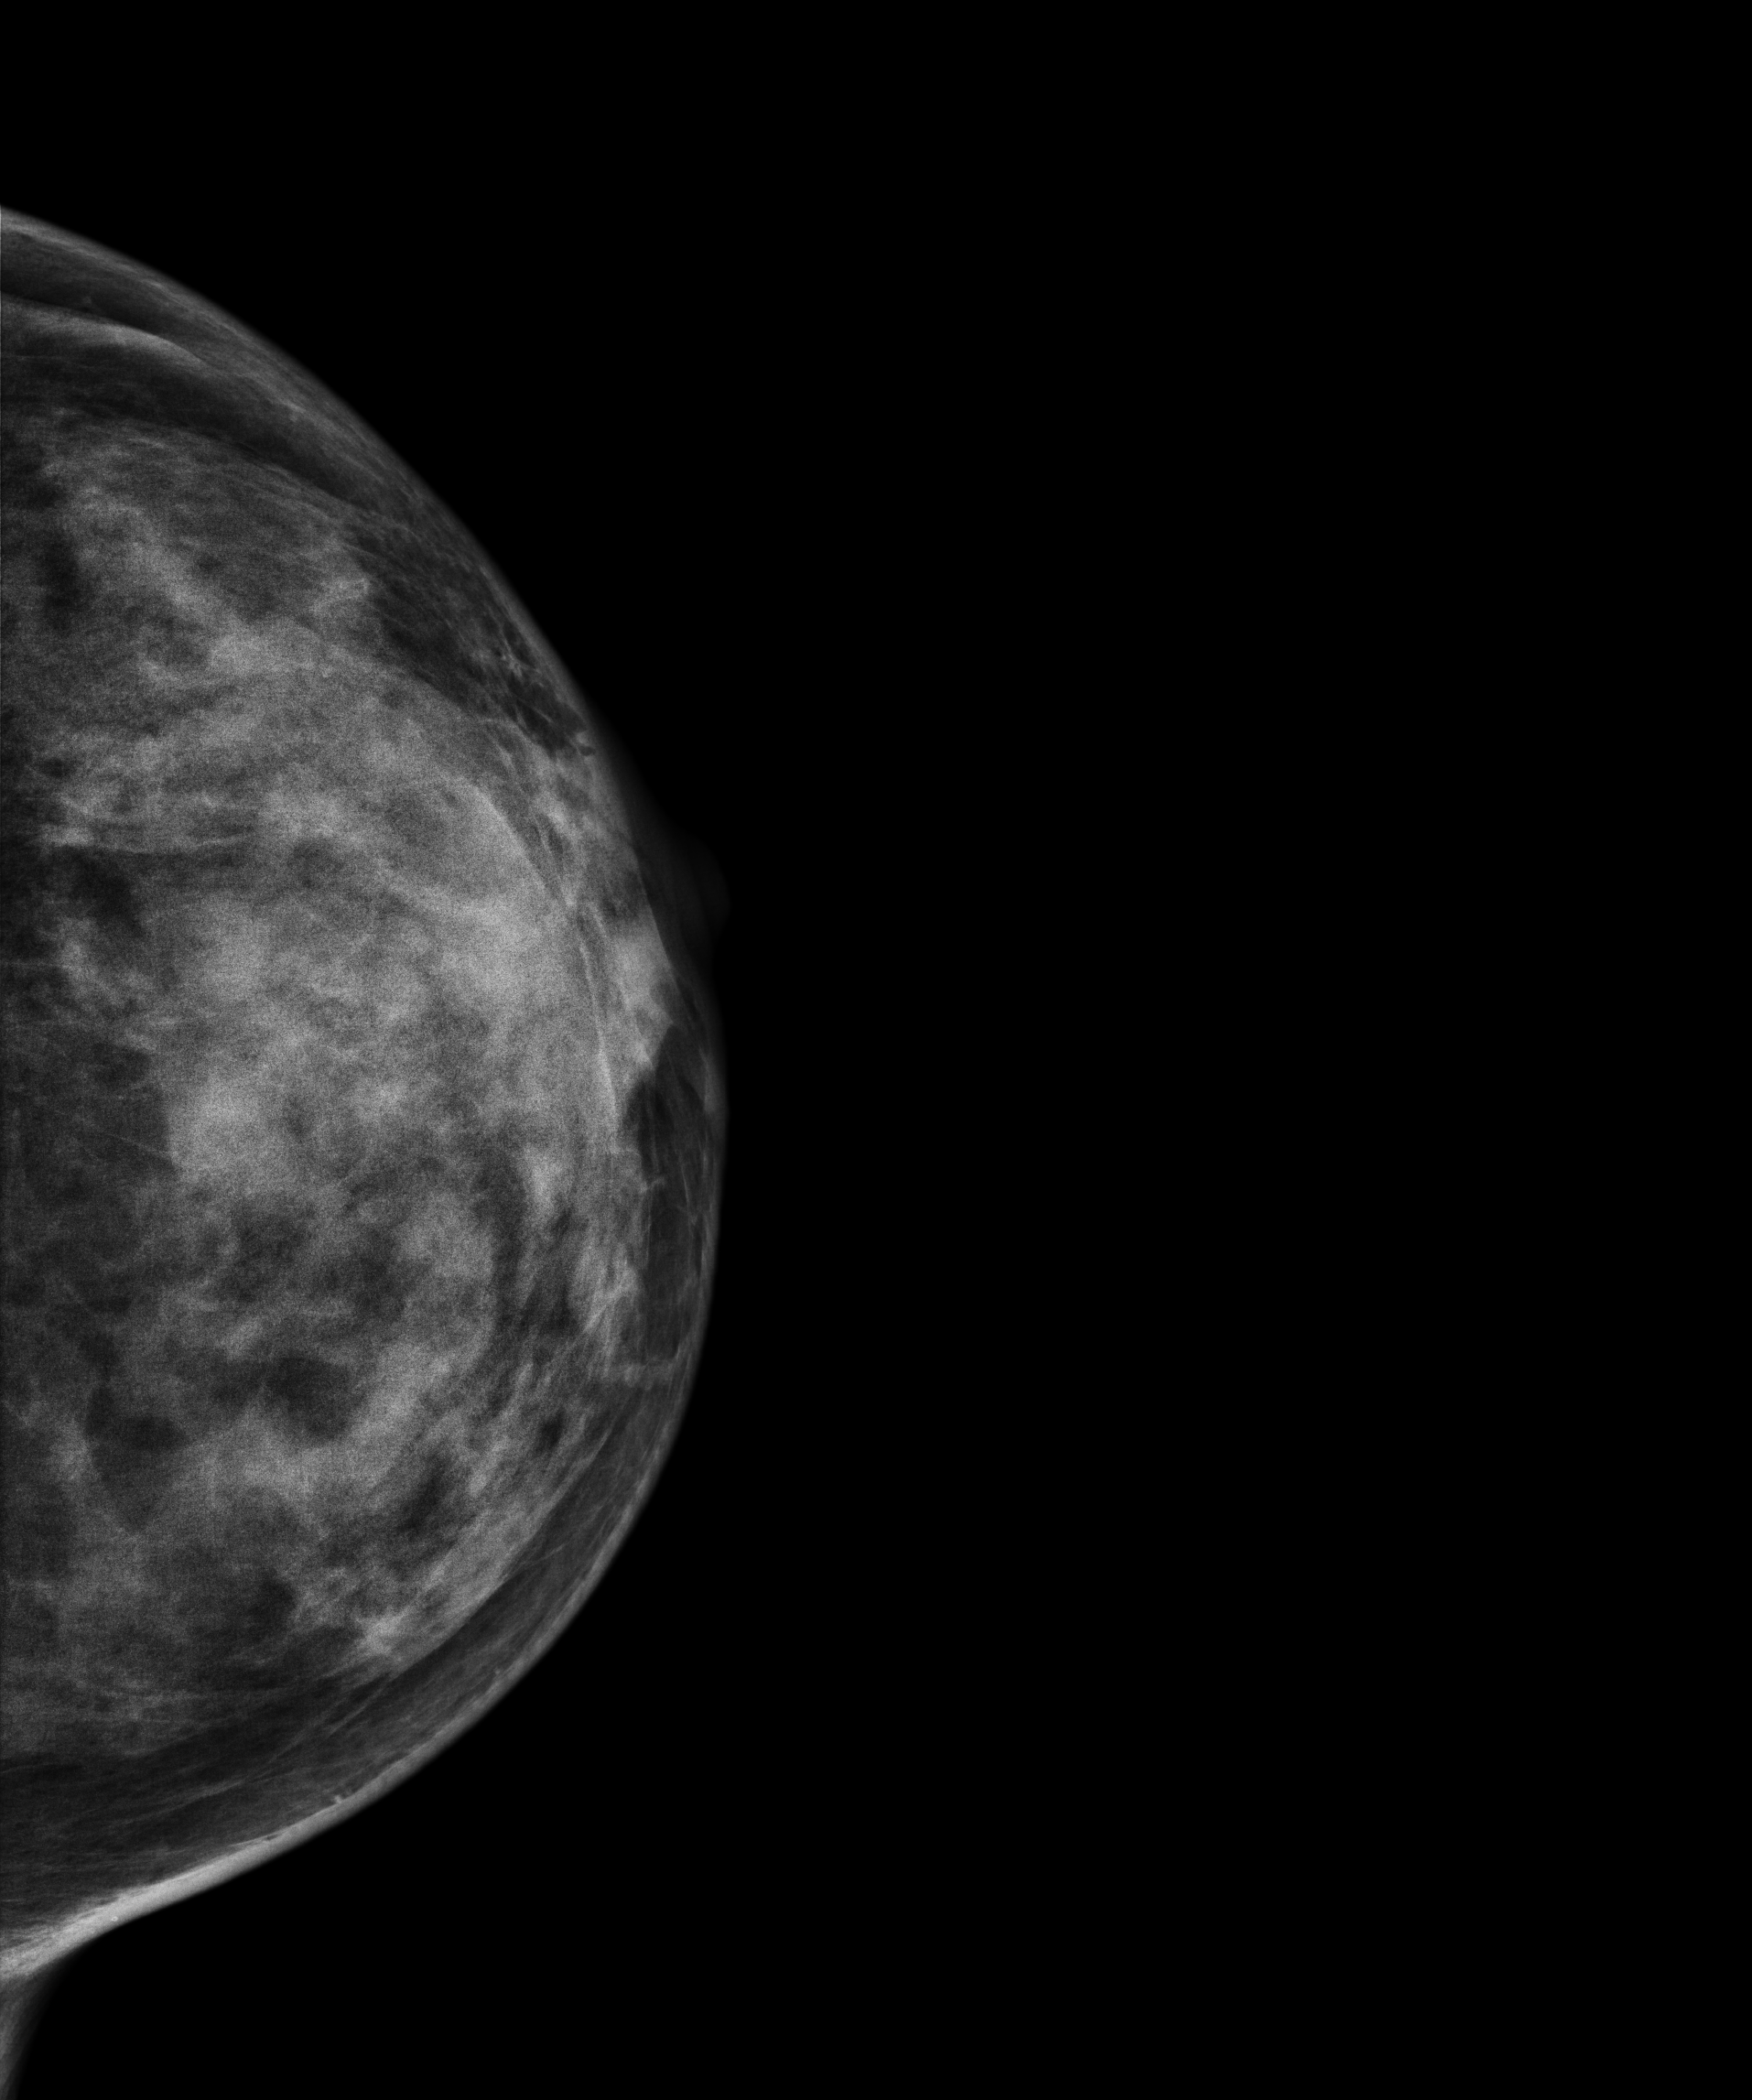
Mammogram, left breast, CC view. Patient age 34.
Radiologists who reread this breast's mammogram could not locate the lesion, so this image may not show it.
This breast has a mass, pathology-confirmed malignant. Molecular subtype: luminal B.